Mammogram, left breast, MLO view. 42-year-old patient.
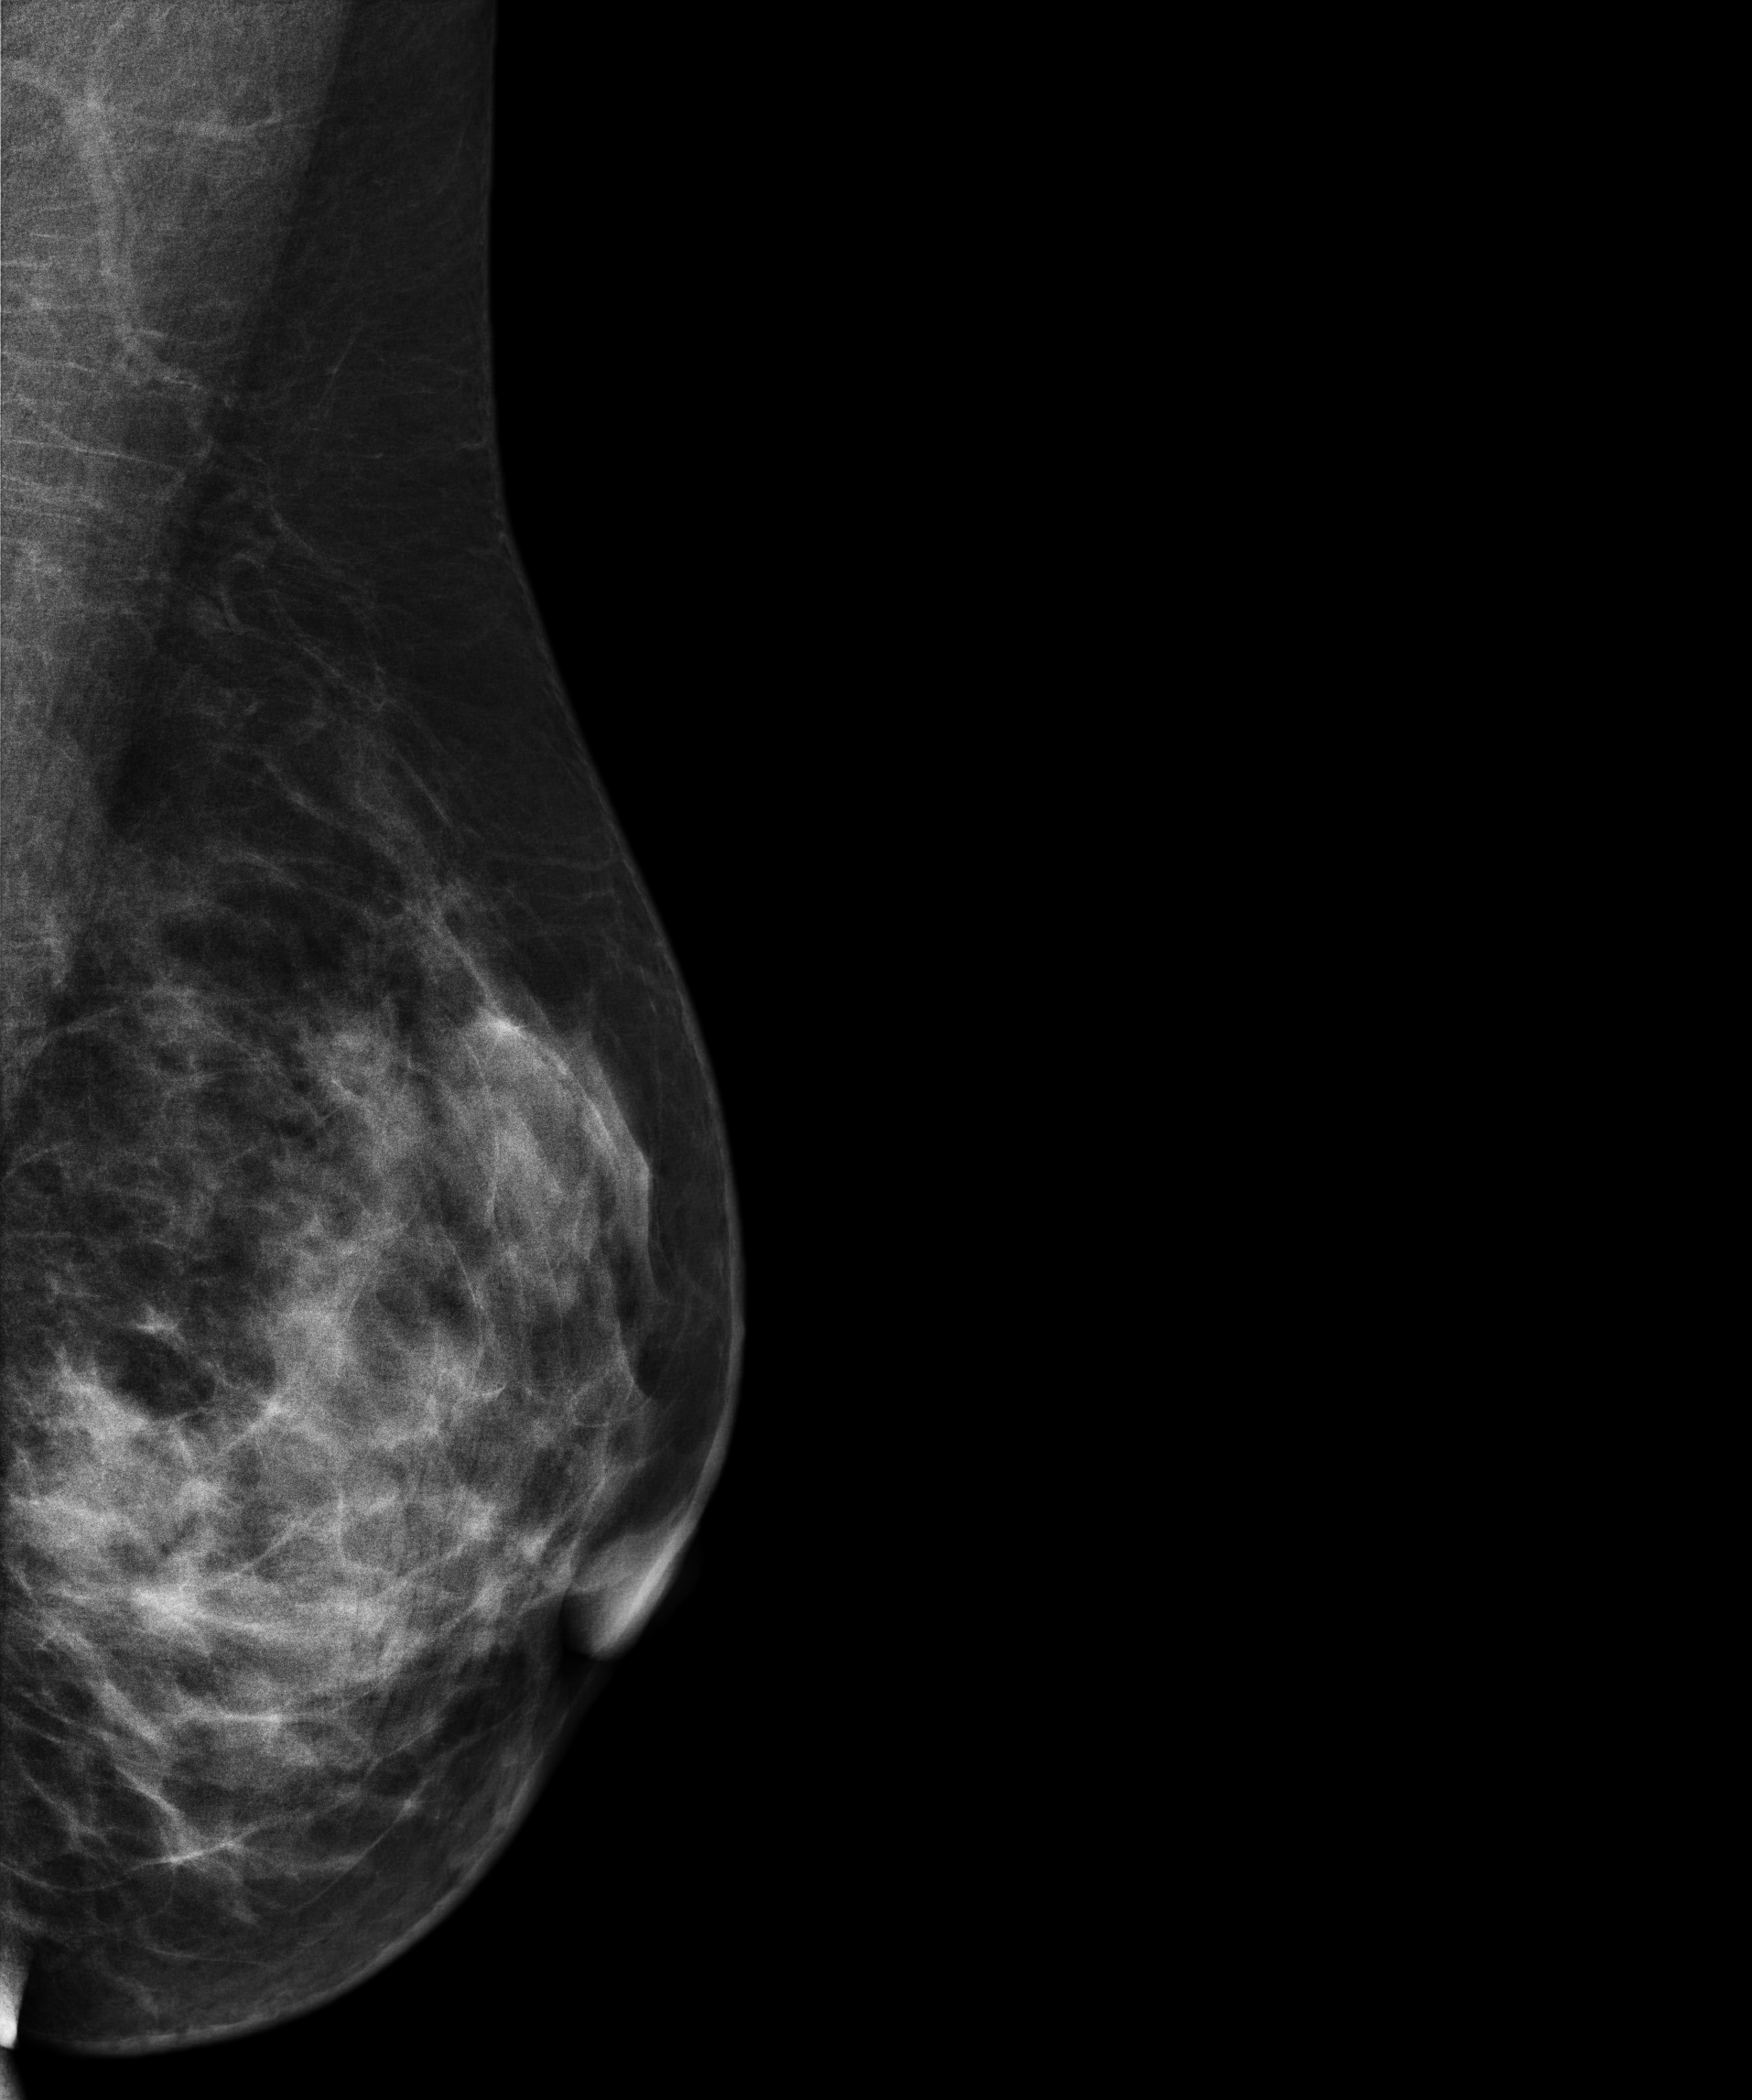
This breast has a mass, histologically confirmed malignant. Molecular subtype: luminal B.